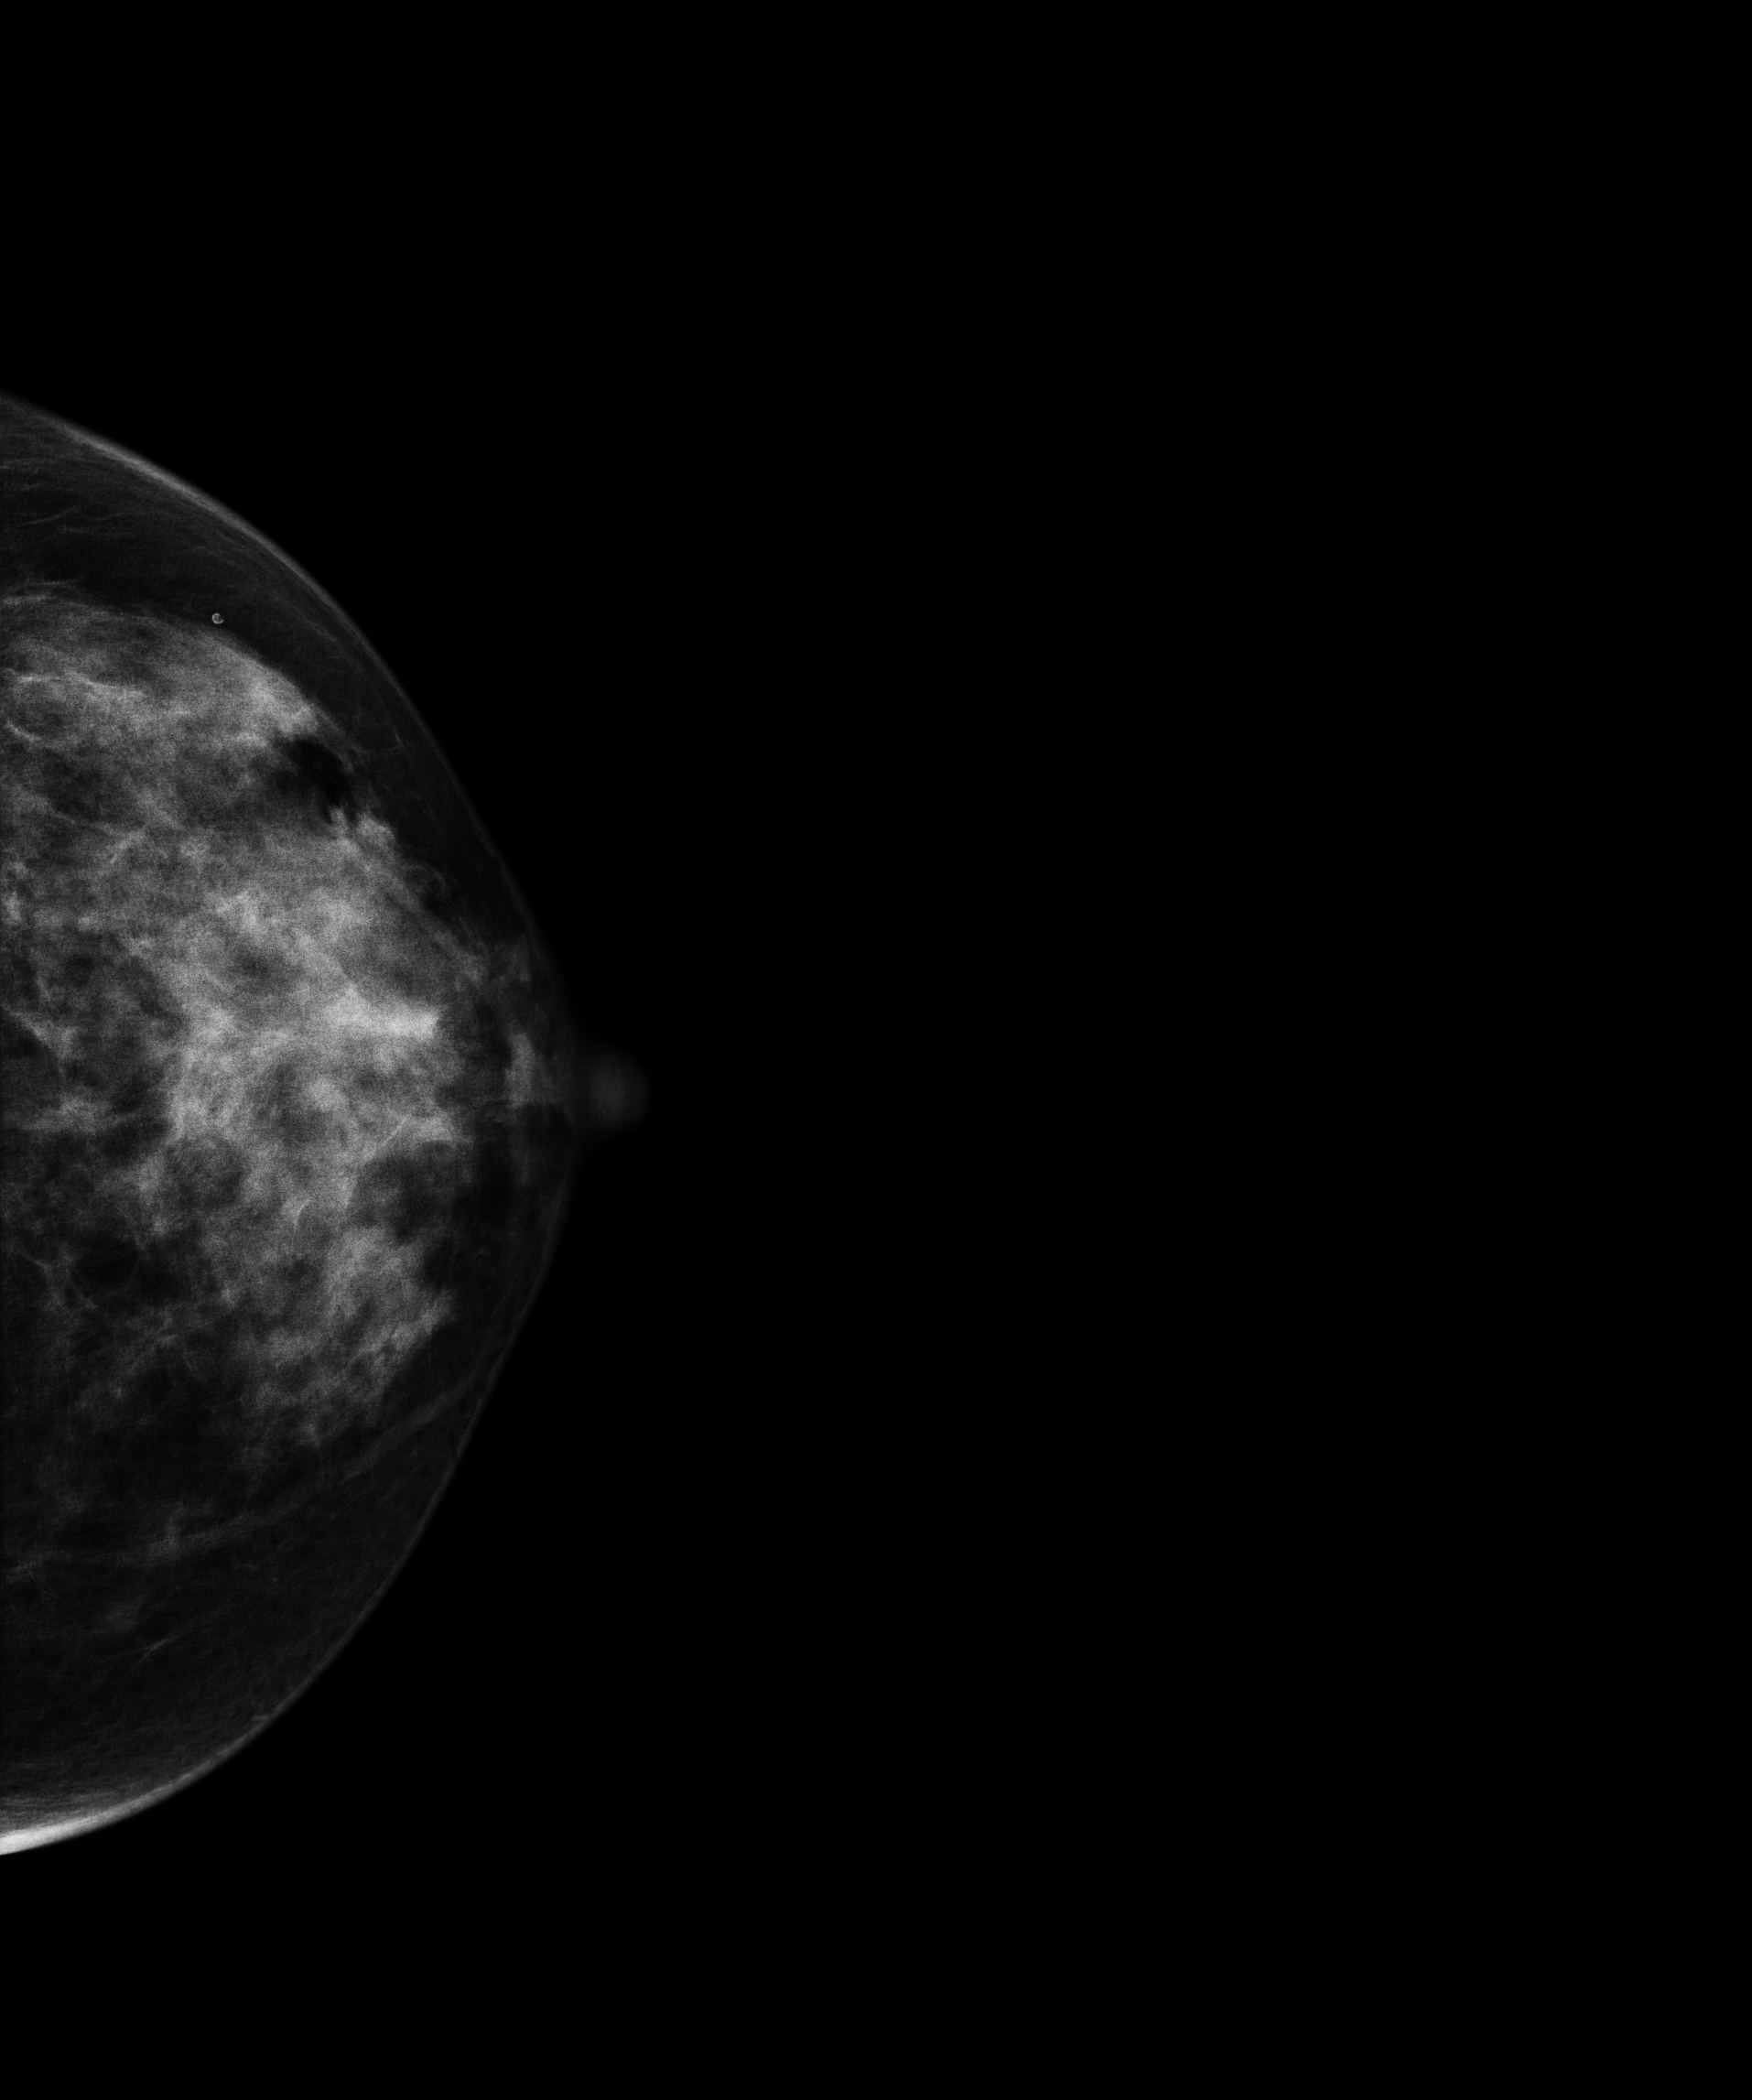
Cranio-caudal mammogram of the left breast. 34 y/o patient.
Contralateral breast — no documented abnormality on this side.